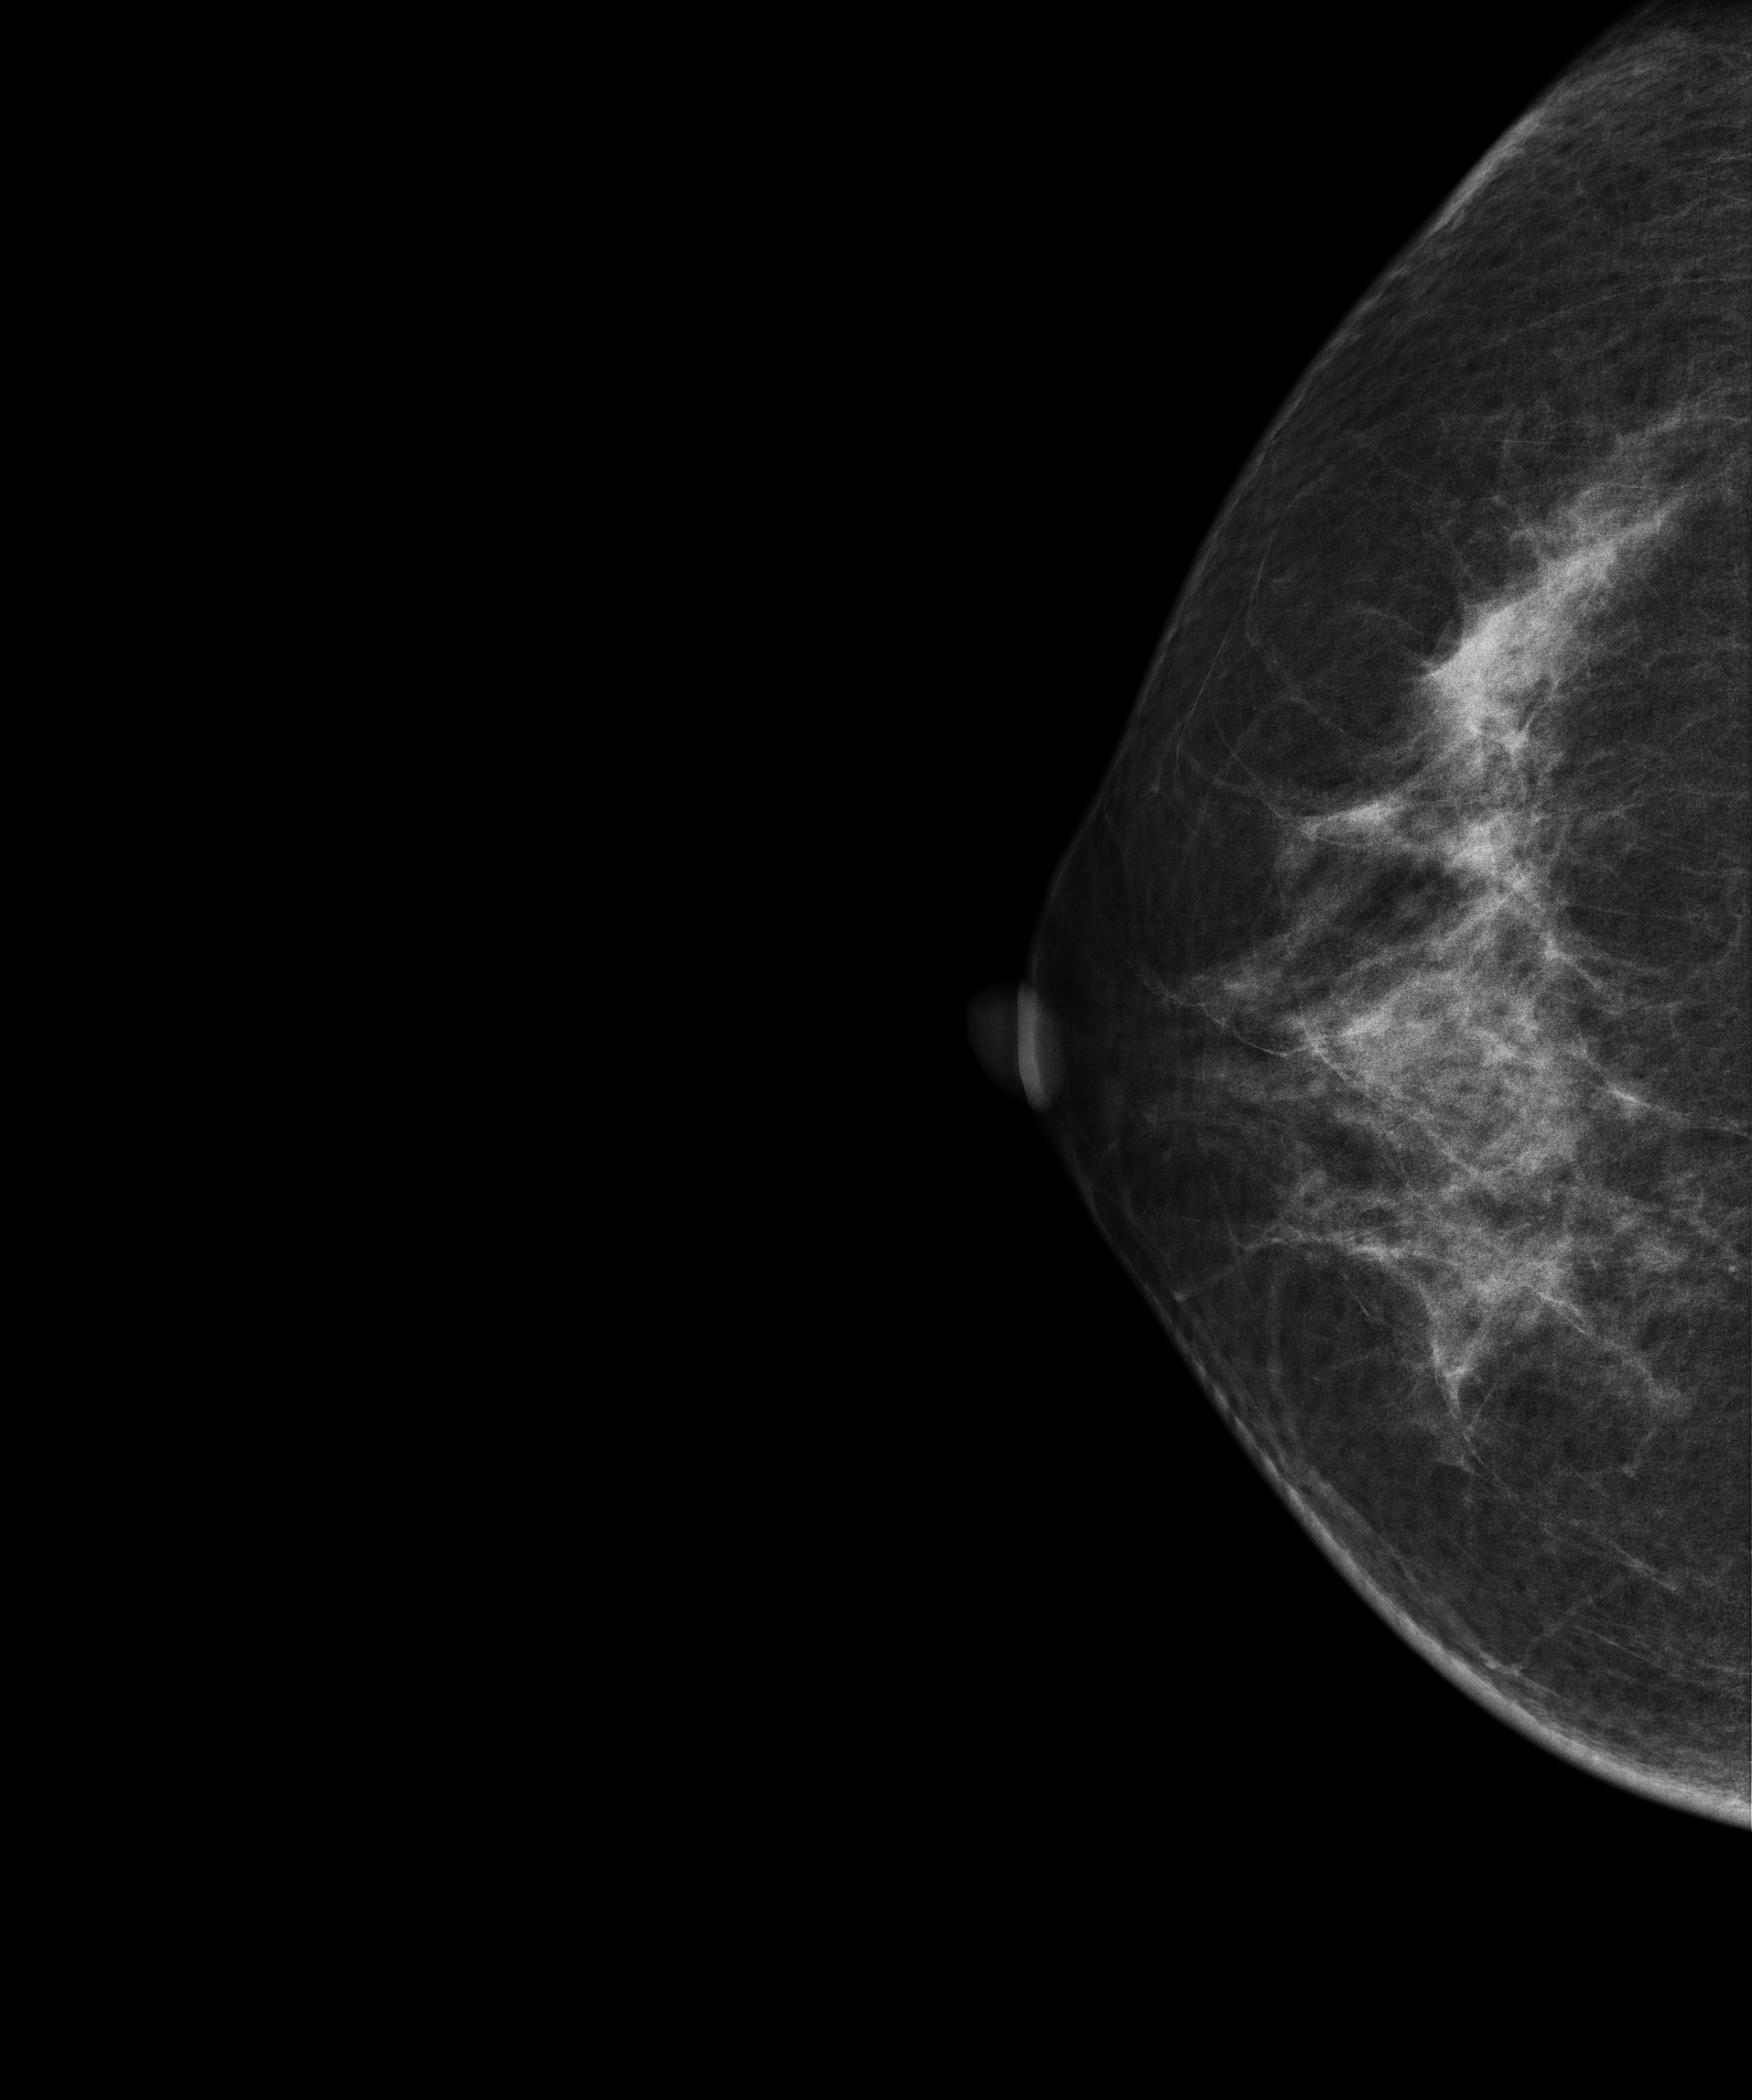
Mammogram, right breast, CC view. 52-year-old patient.
Contralateral breast — no documented abnormality on this side.